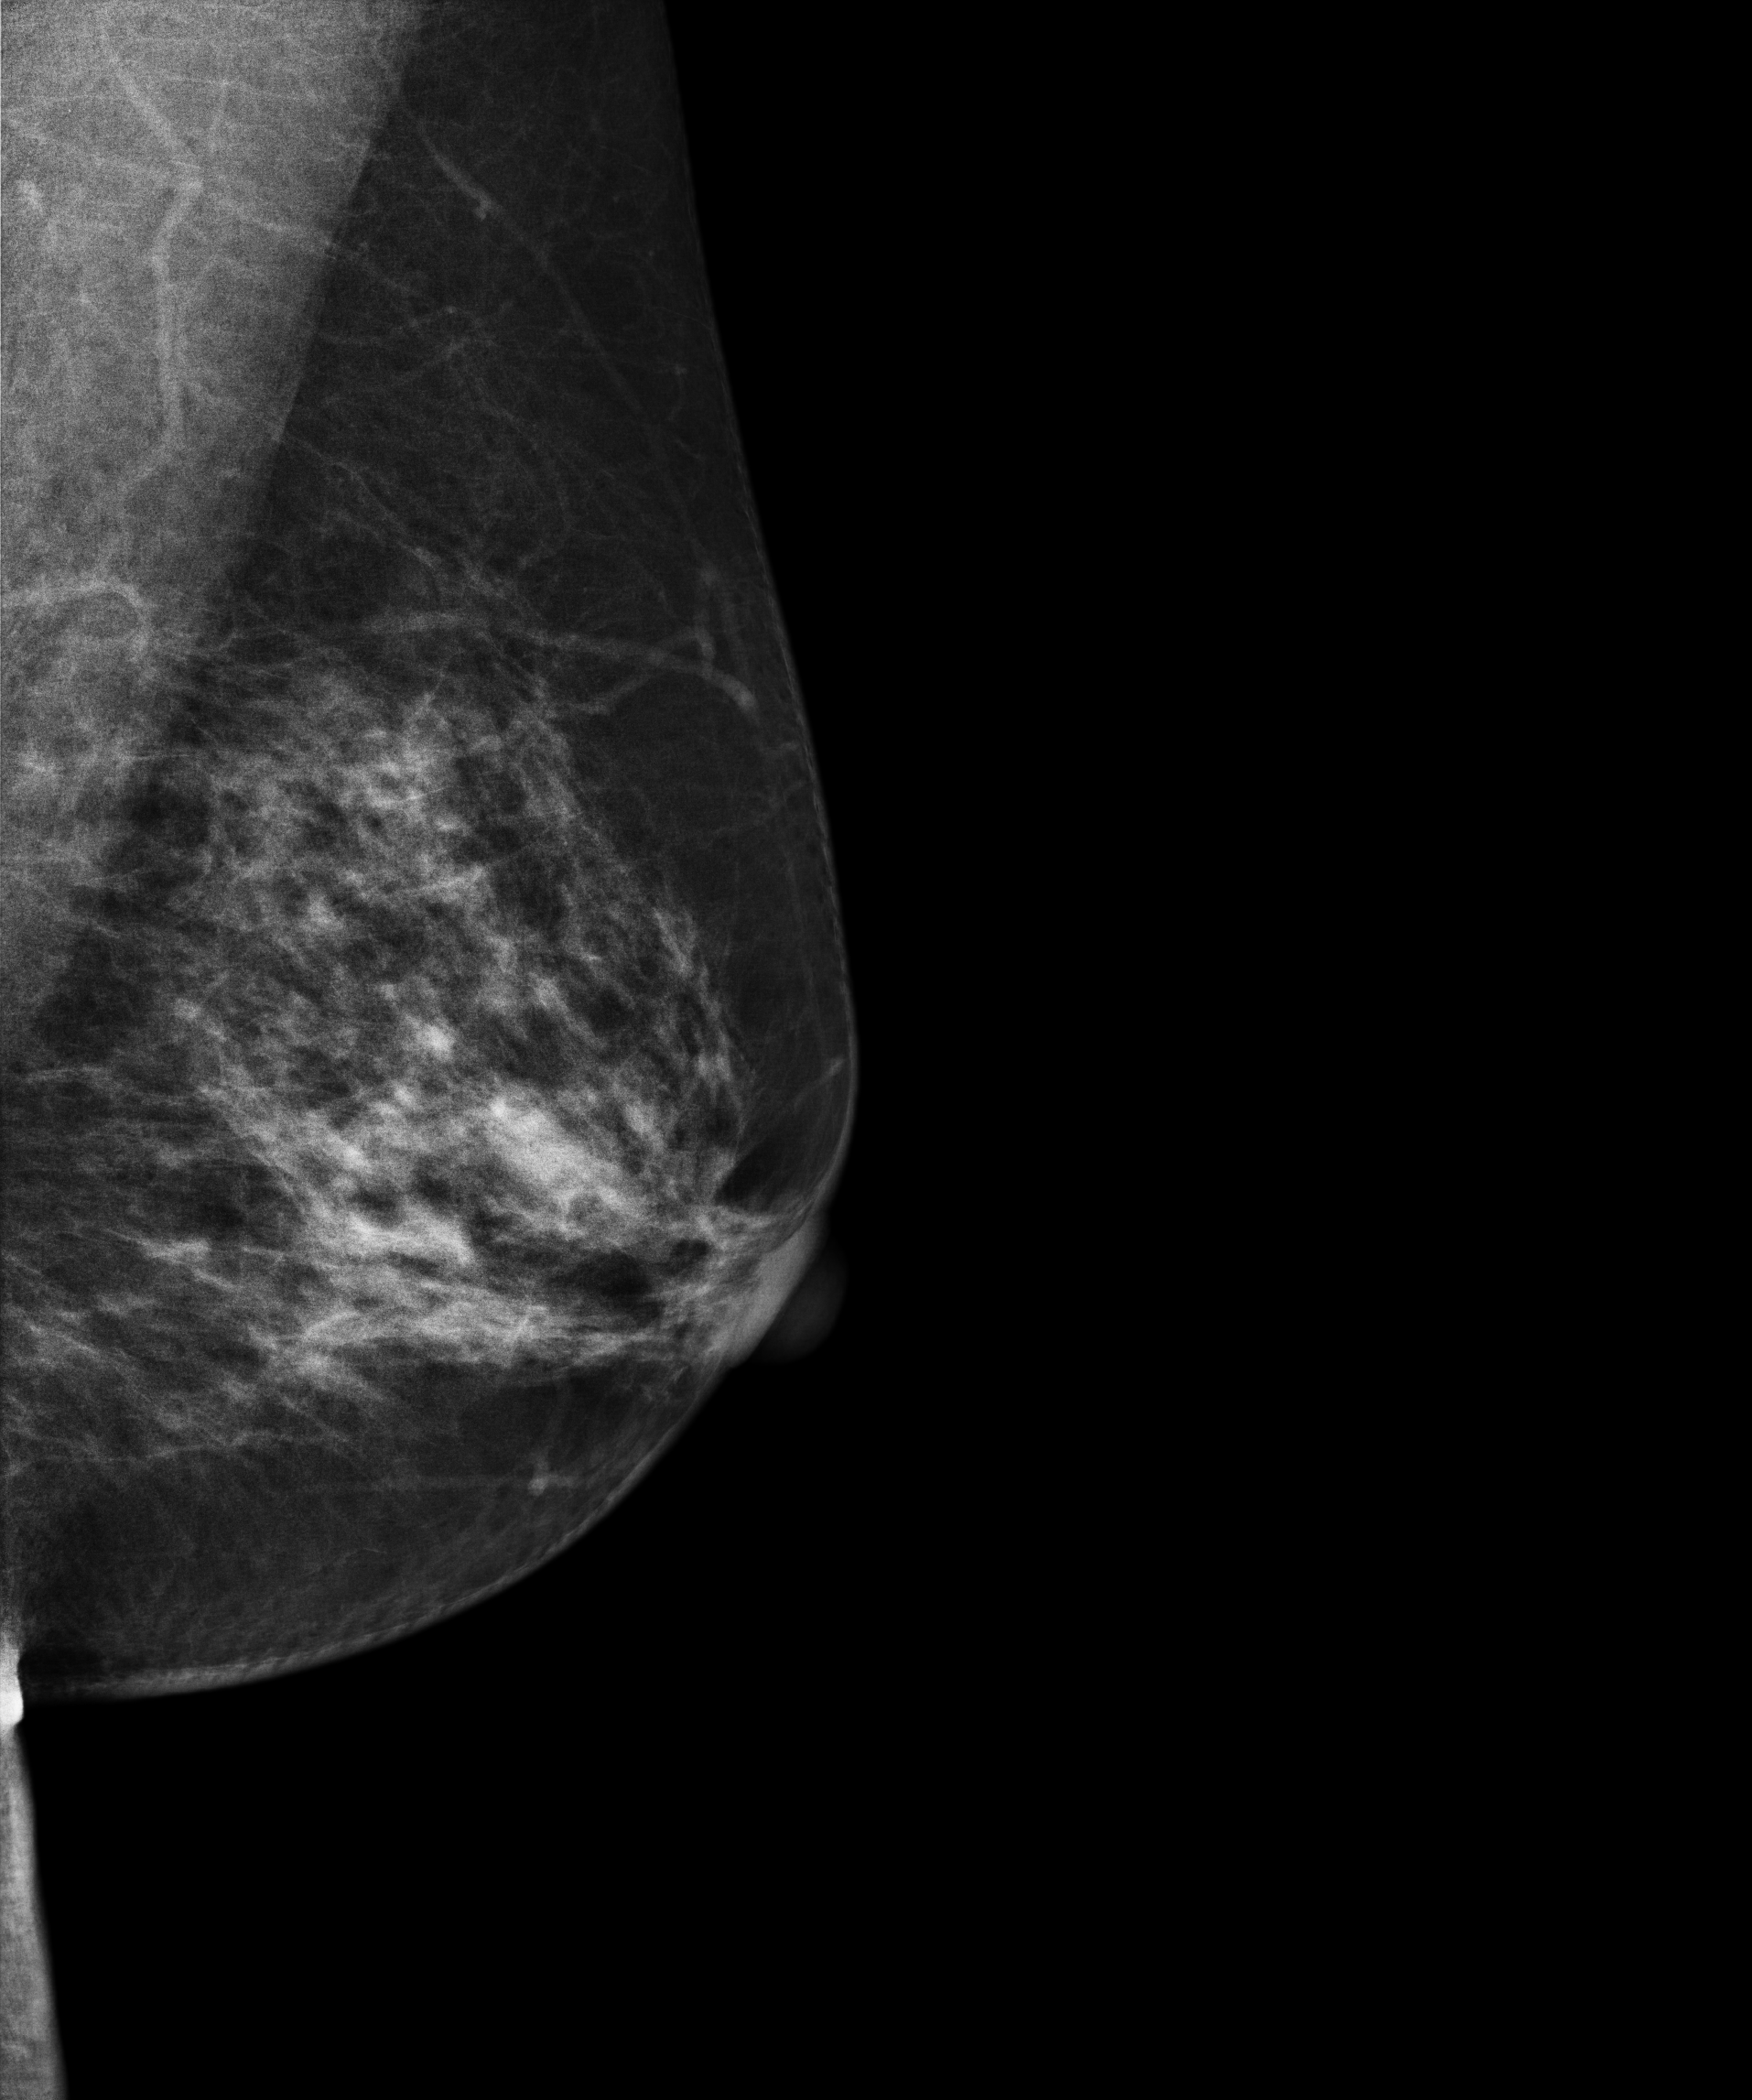
MLO mammogram of the left breast. 53-year-old patient.
Contralateral breast — no documented abnormality on this side.